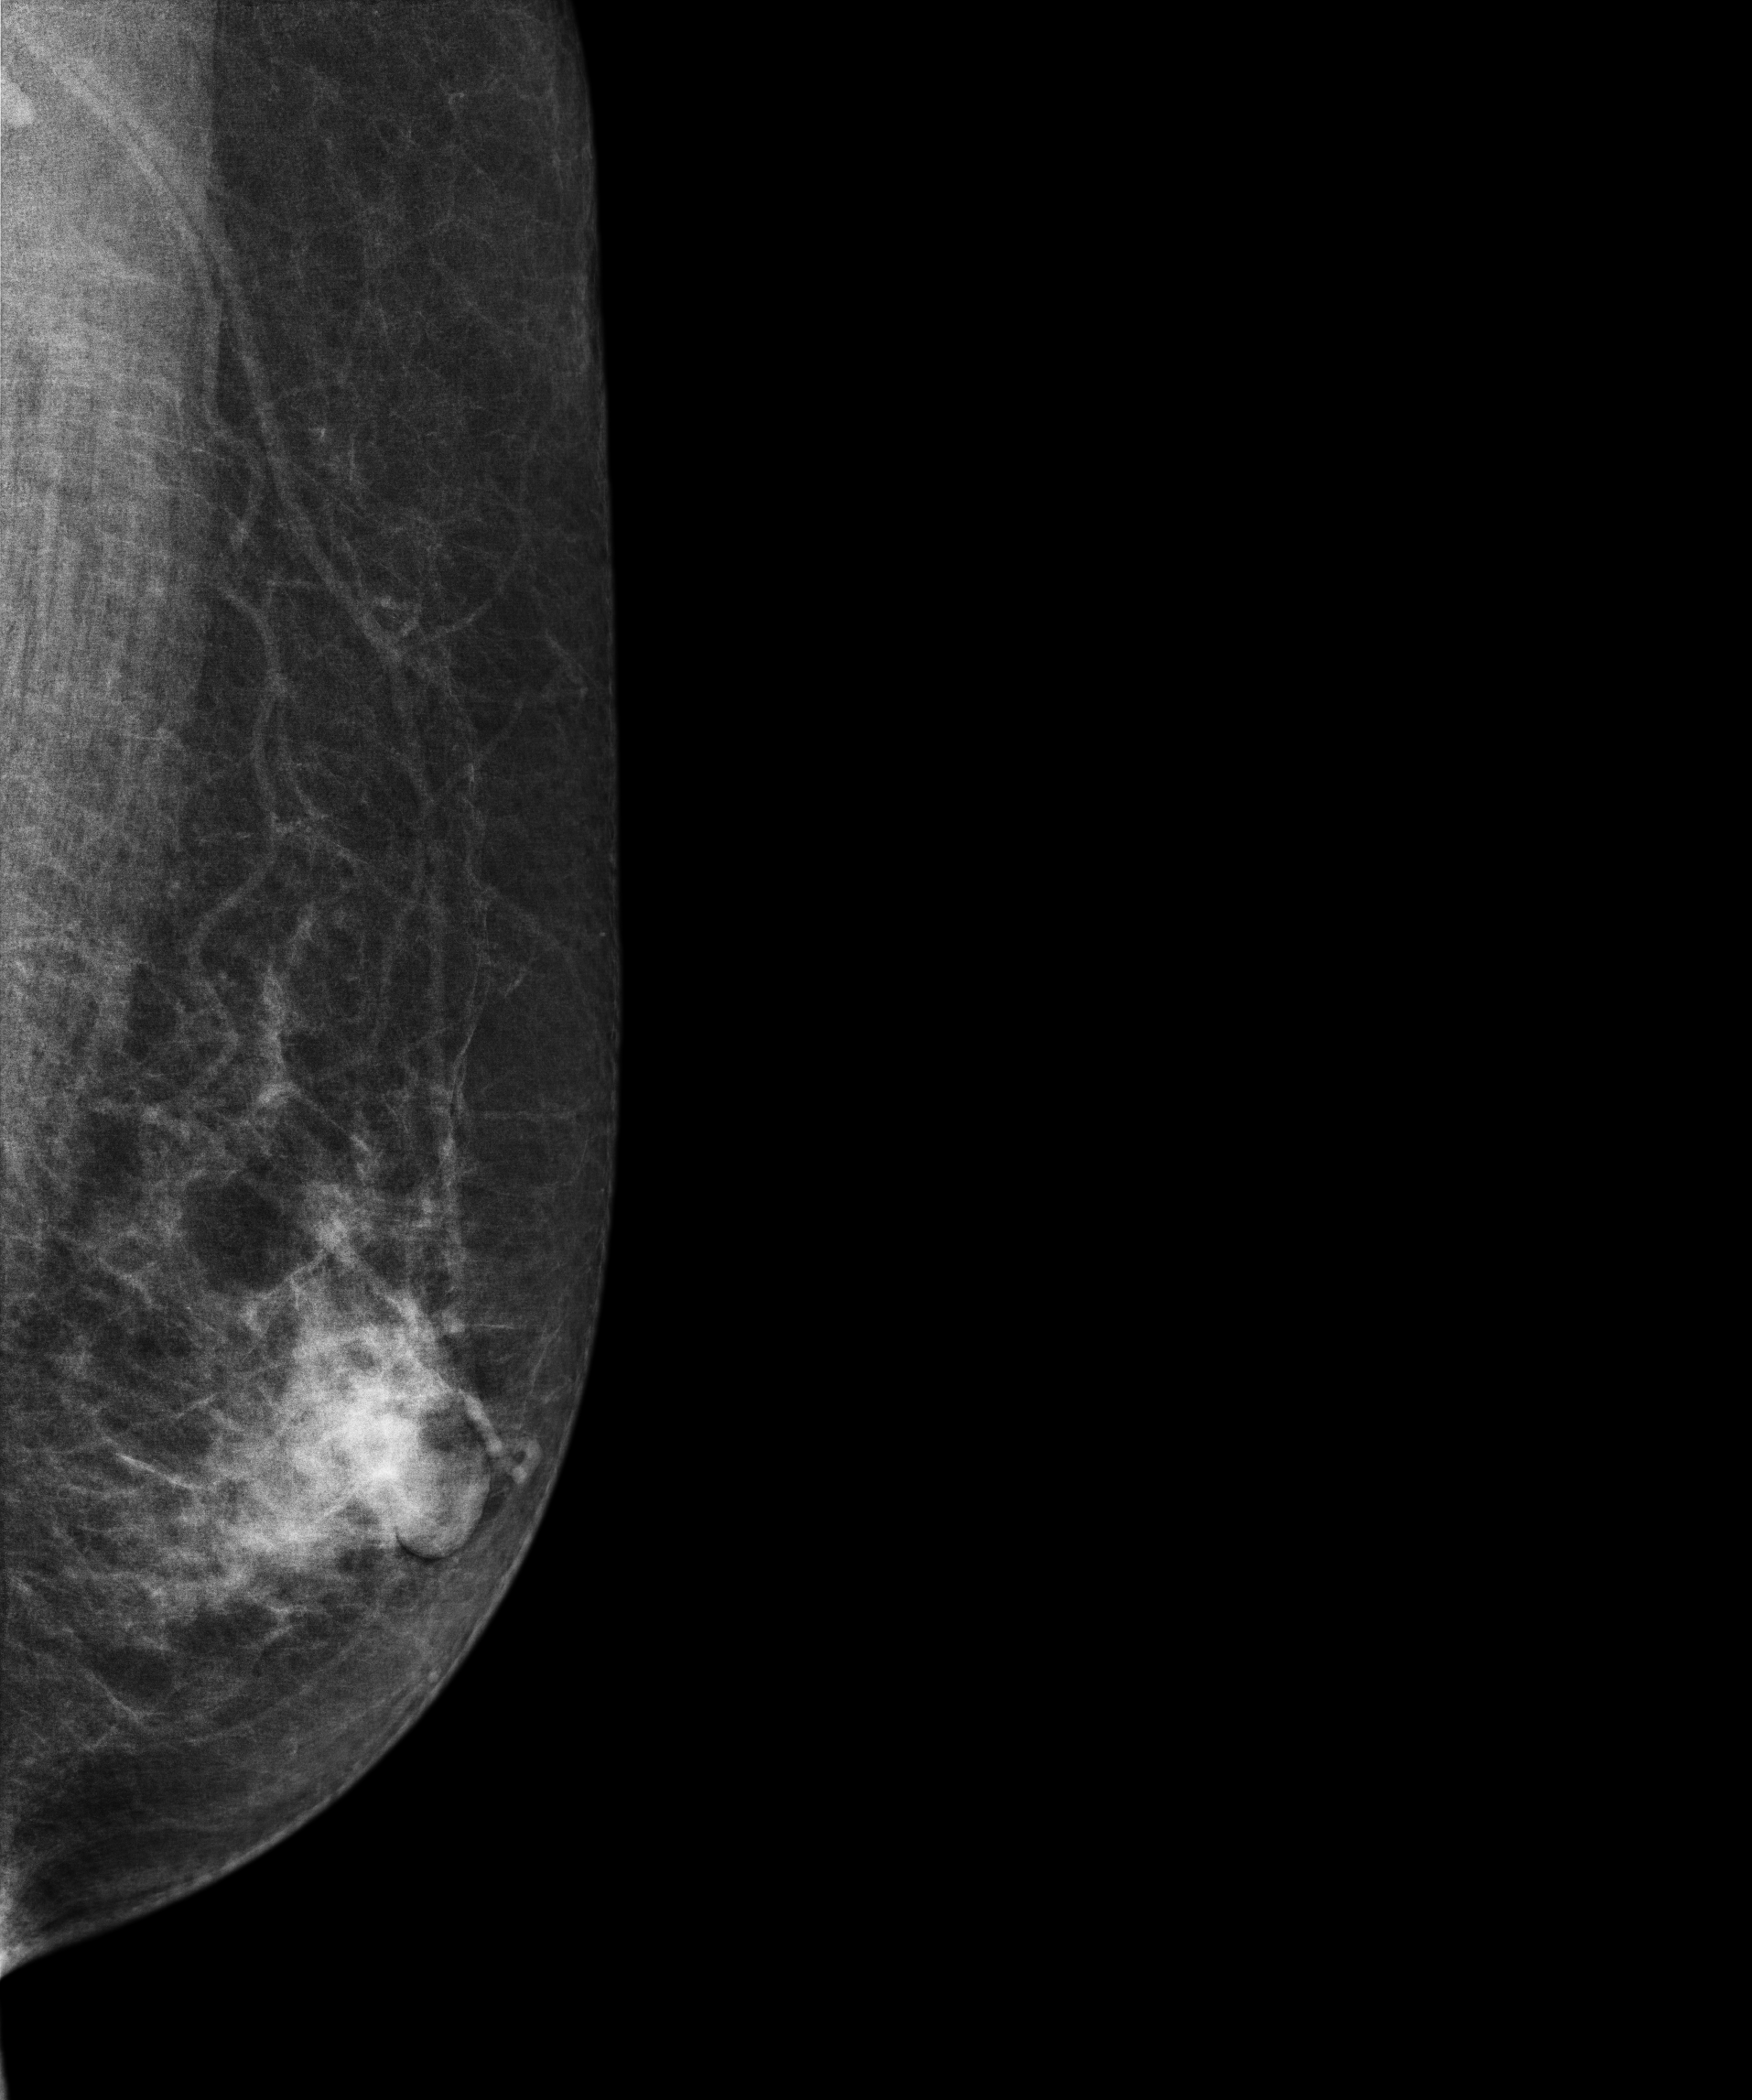
Digital mammography. Left breast, medio-lateral oblique projection. 57-year-old patient.
Contralateral breast — no documented abnormality on this side.